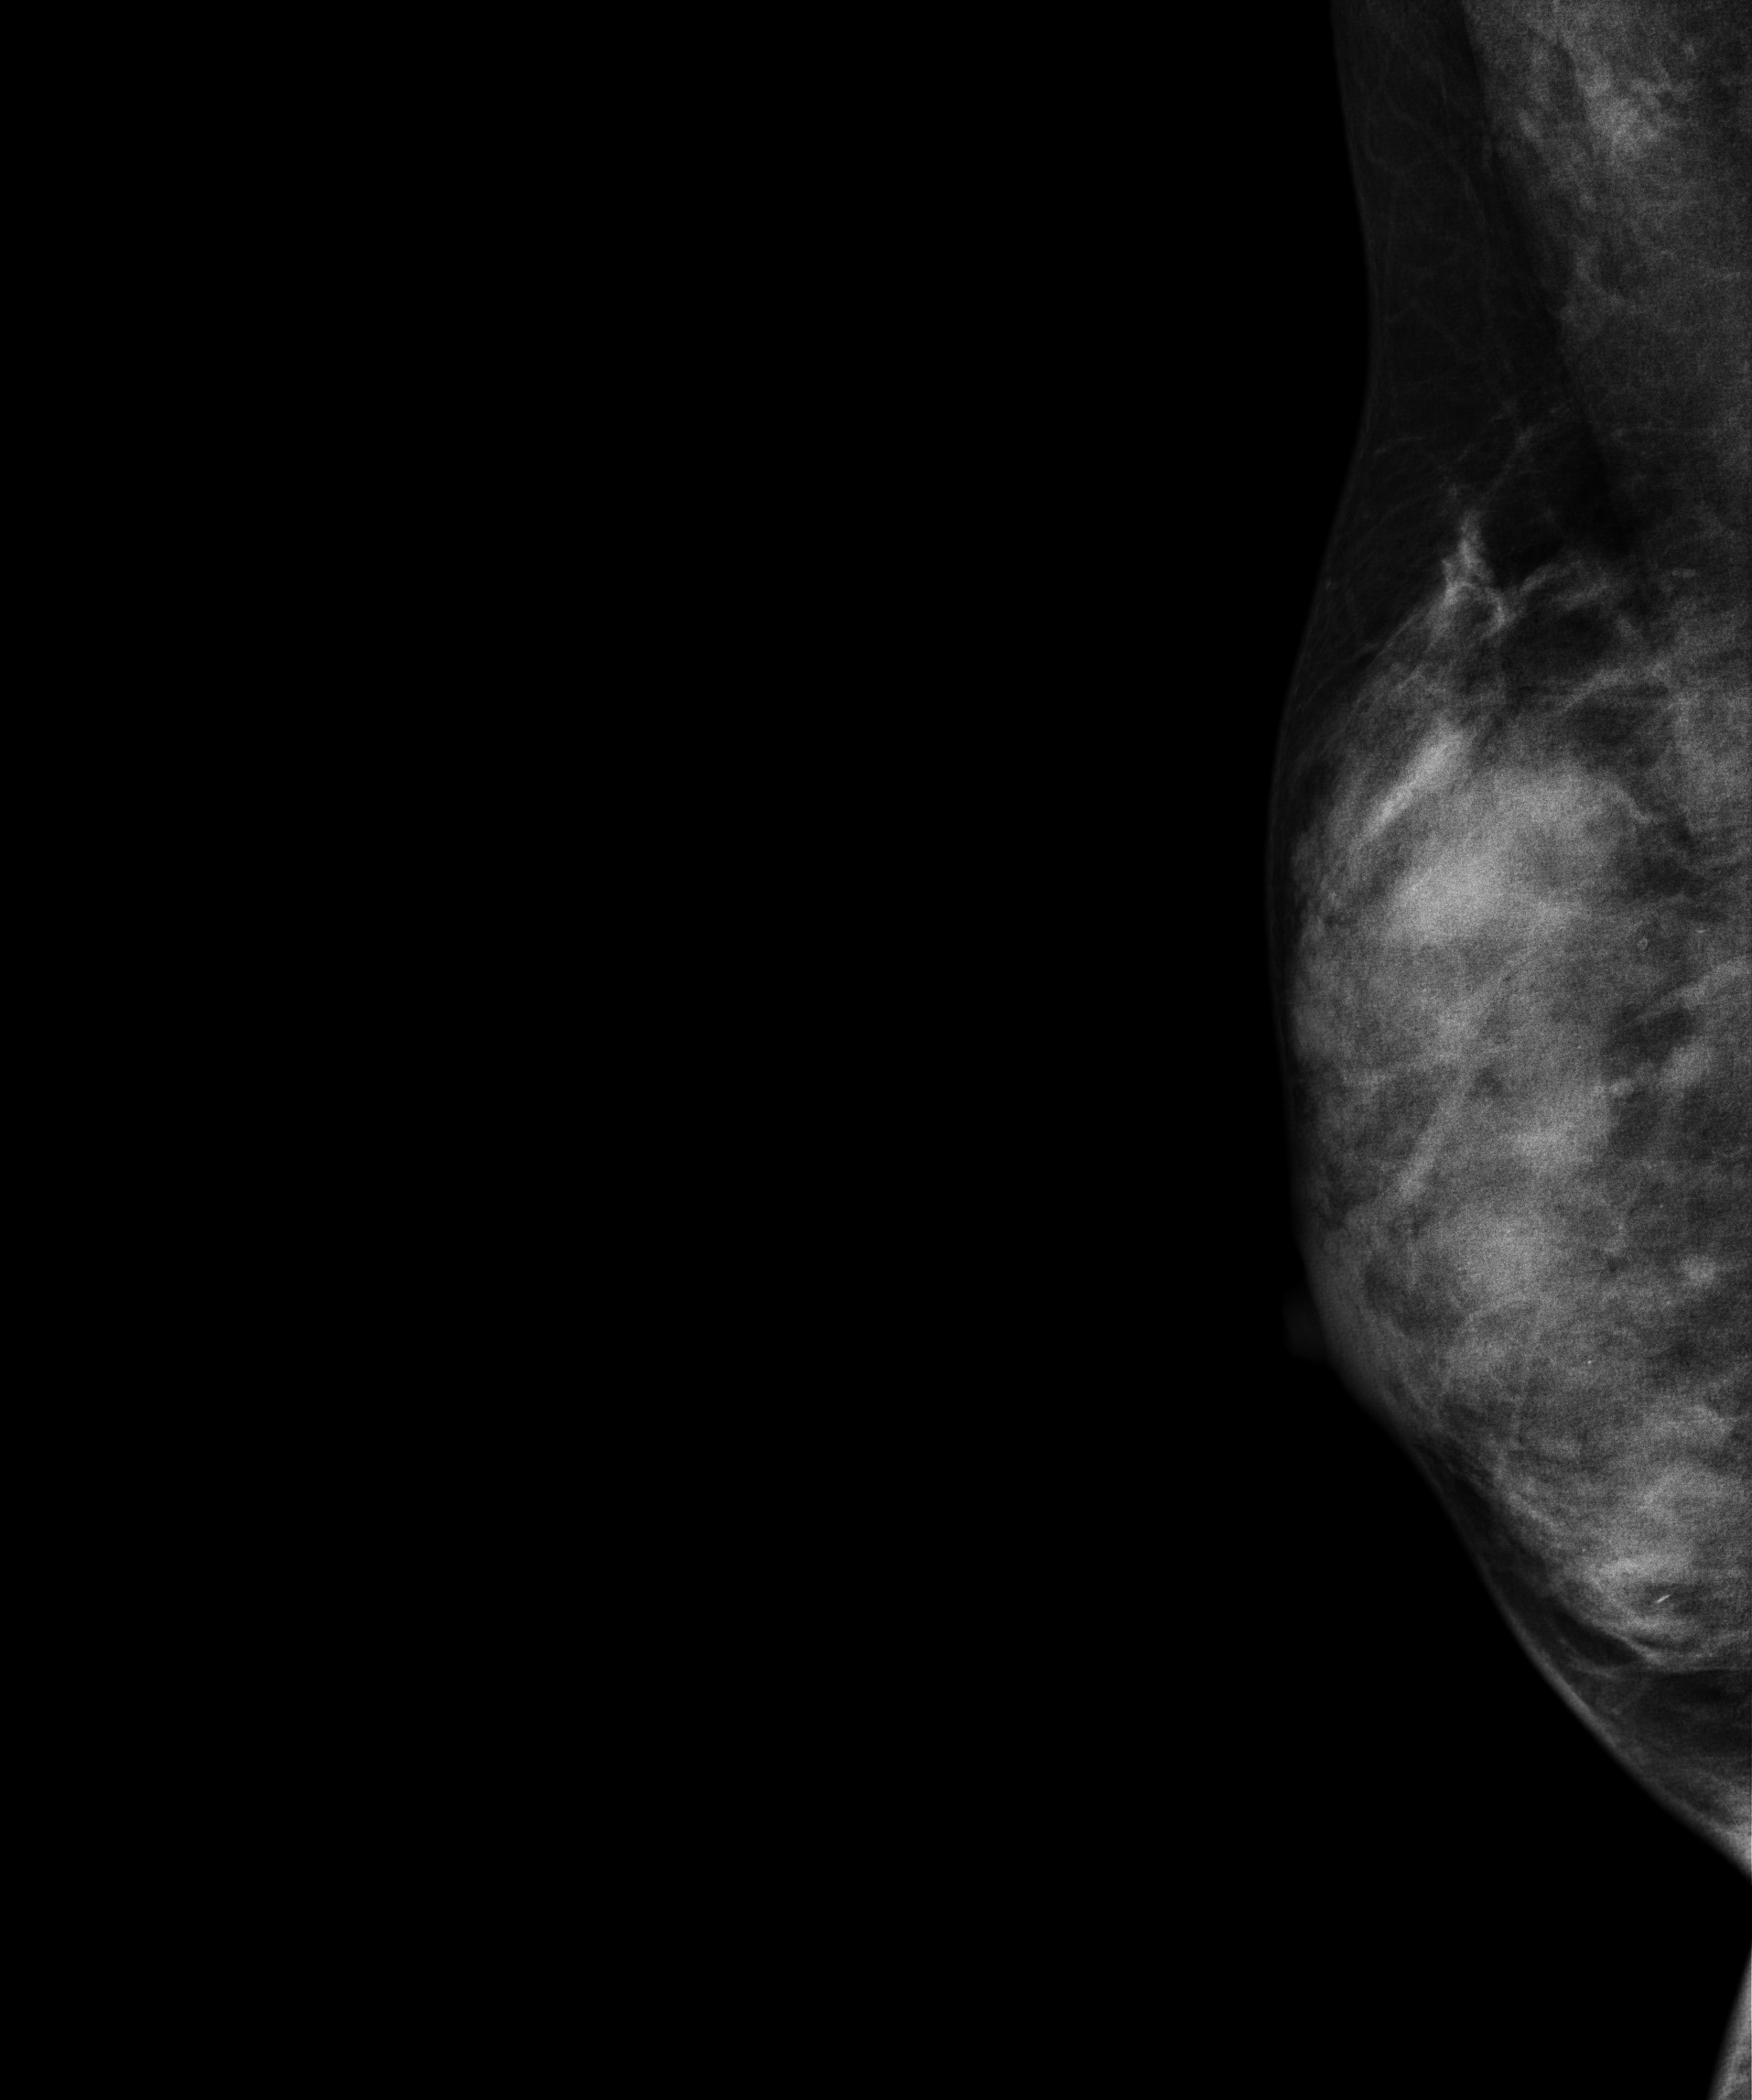
Mammogram, right breast, cranio-caudal view. 22-year-old patient.
This breast has calcifications, biopsy-proven benign.